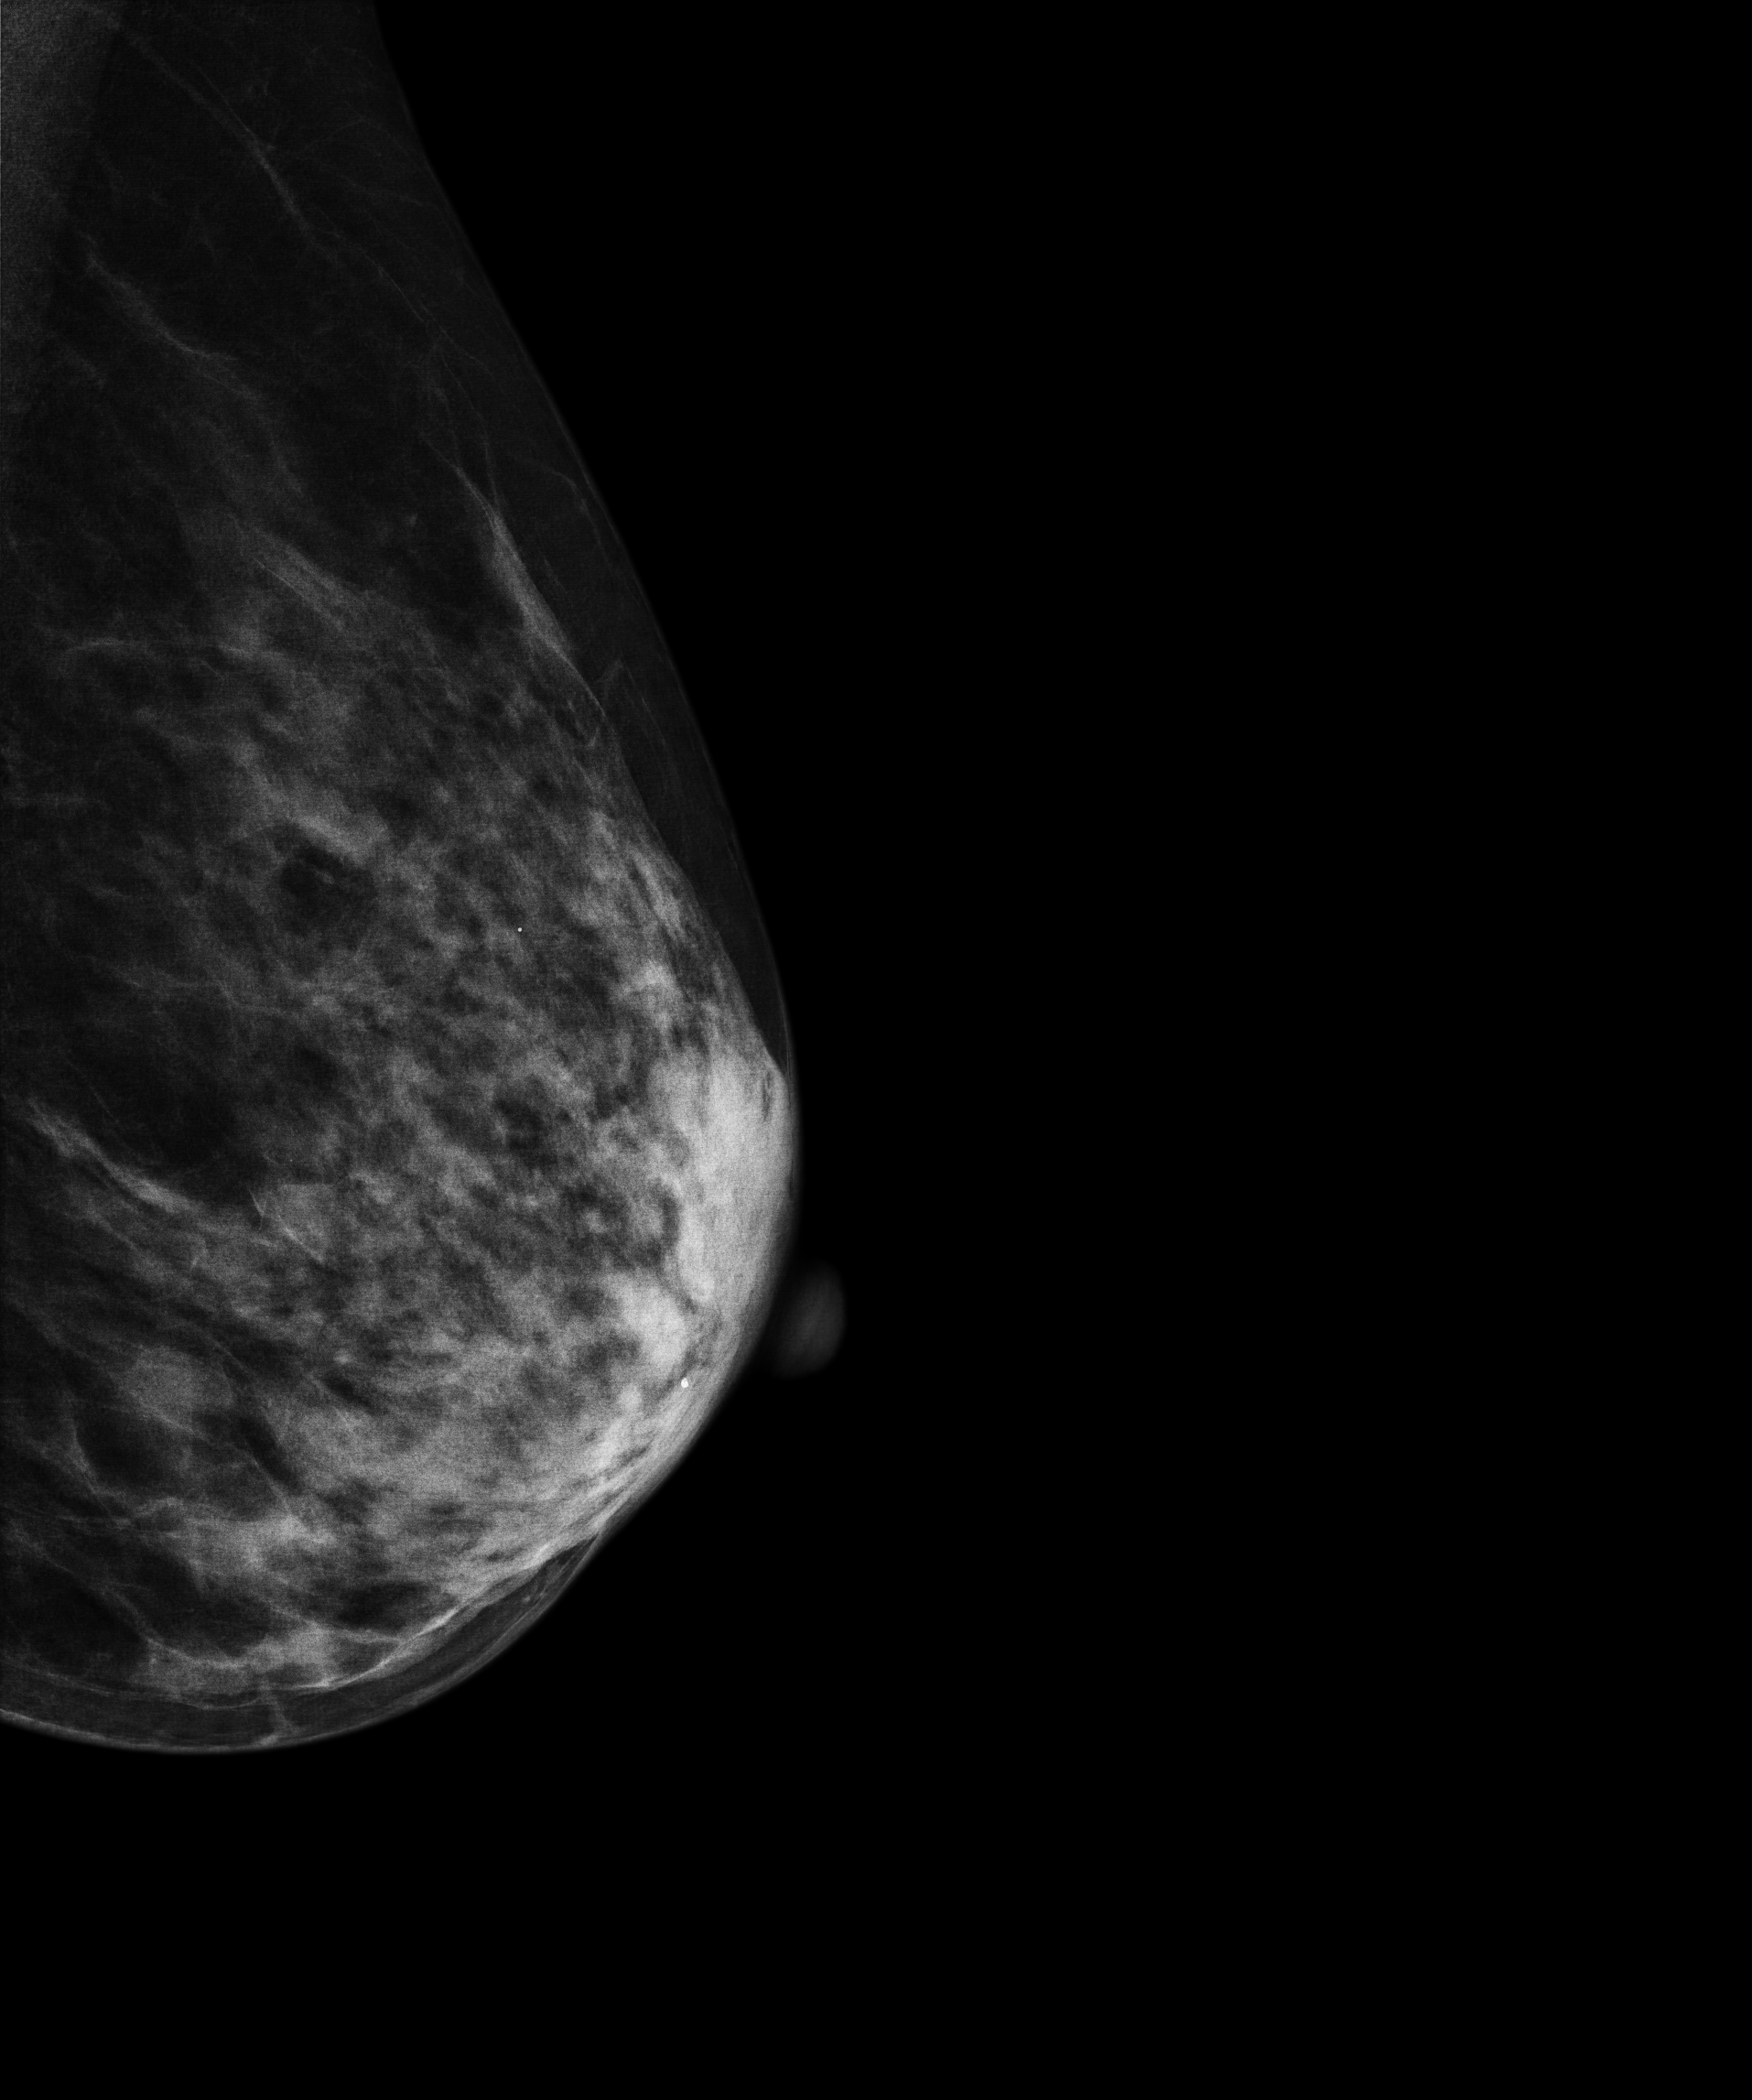
Digital mammography. Left breast, MLO projection. 57-year-old patient.
Contralateral breast — no documented abnormality on this side.